Mammogram — right CC. 53 y/o patient.
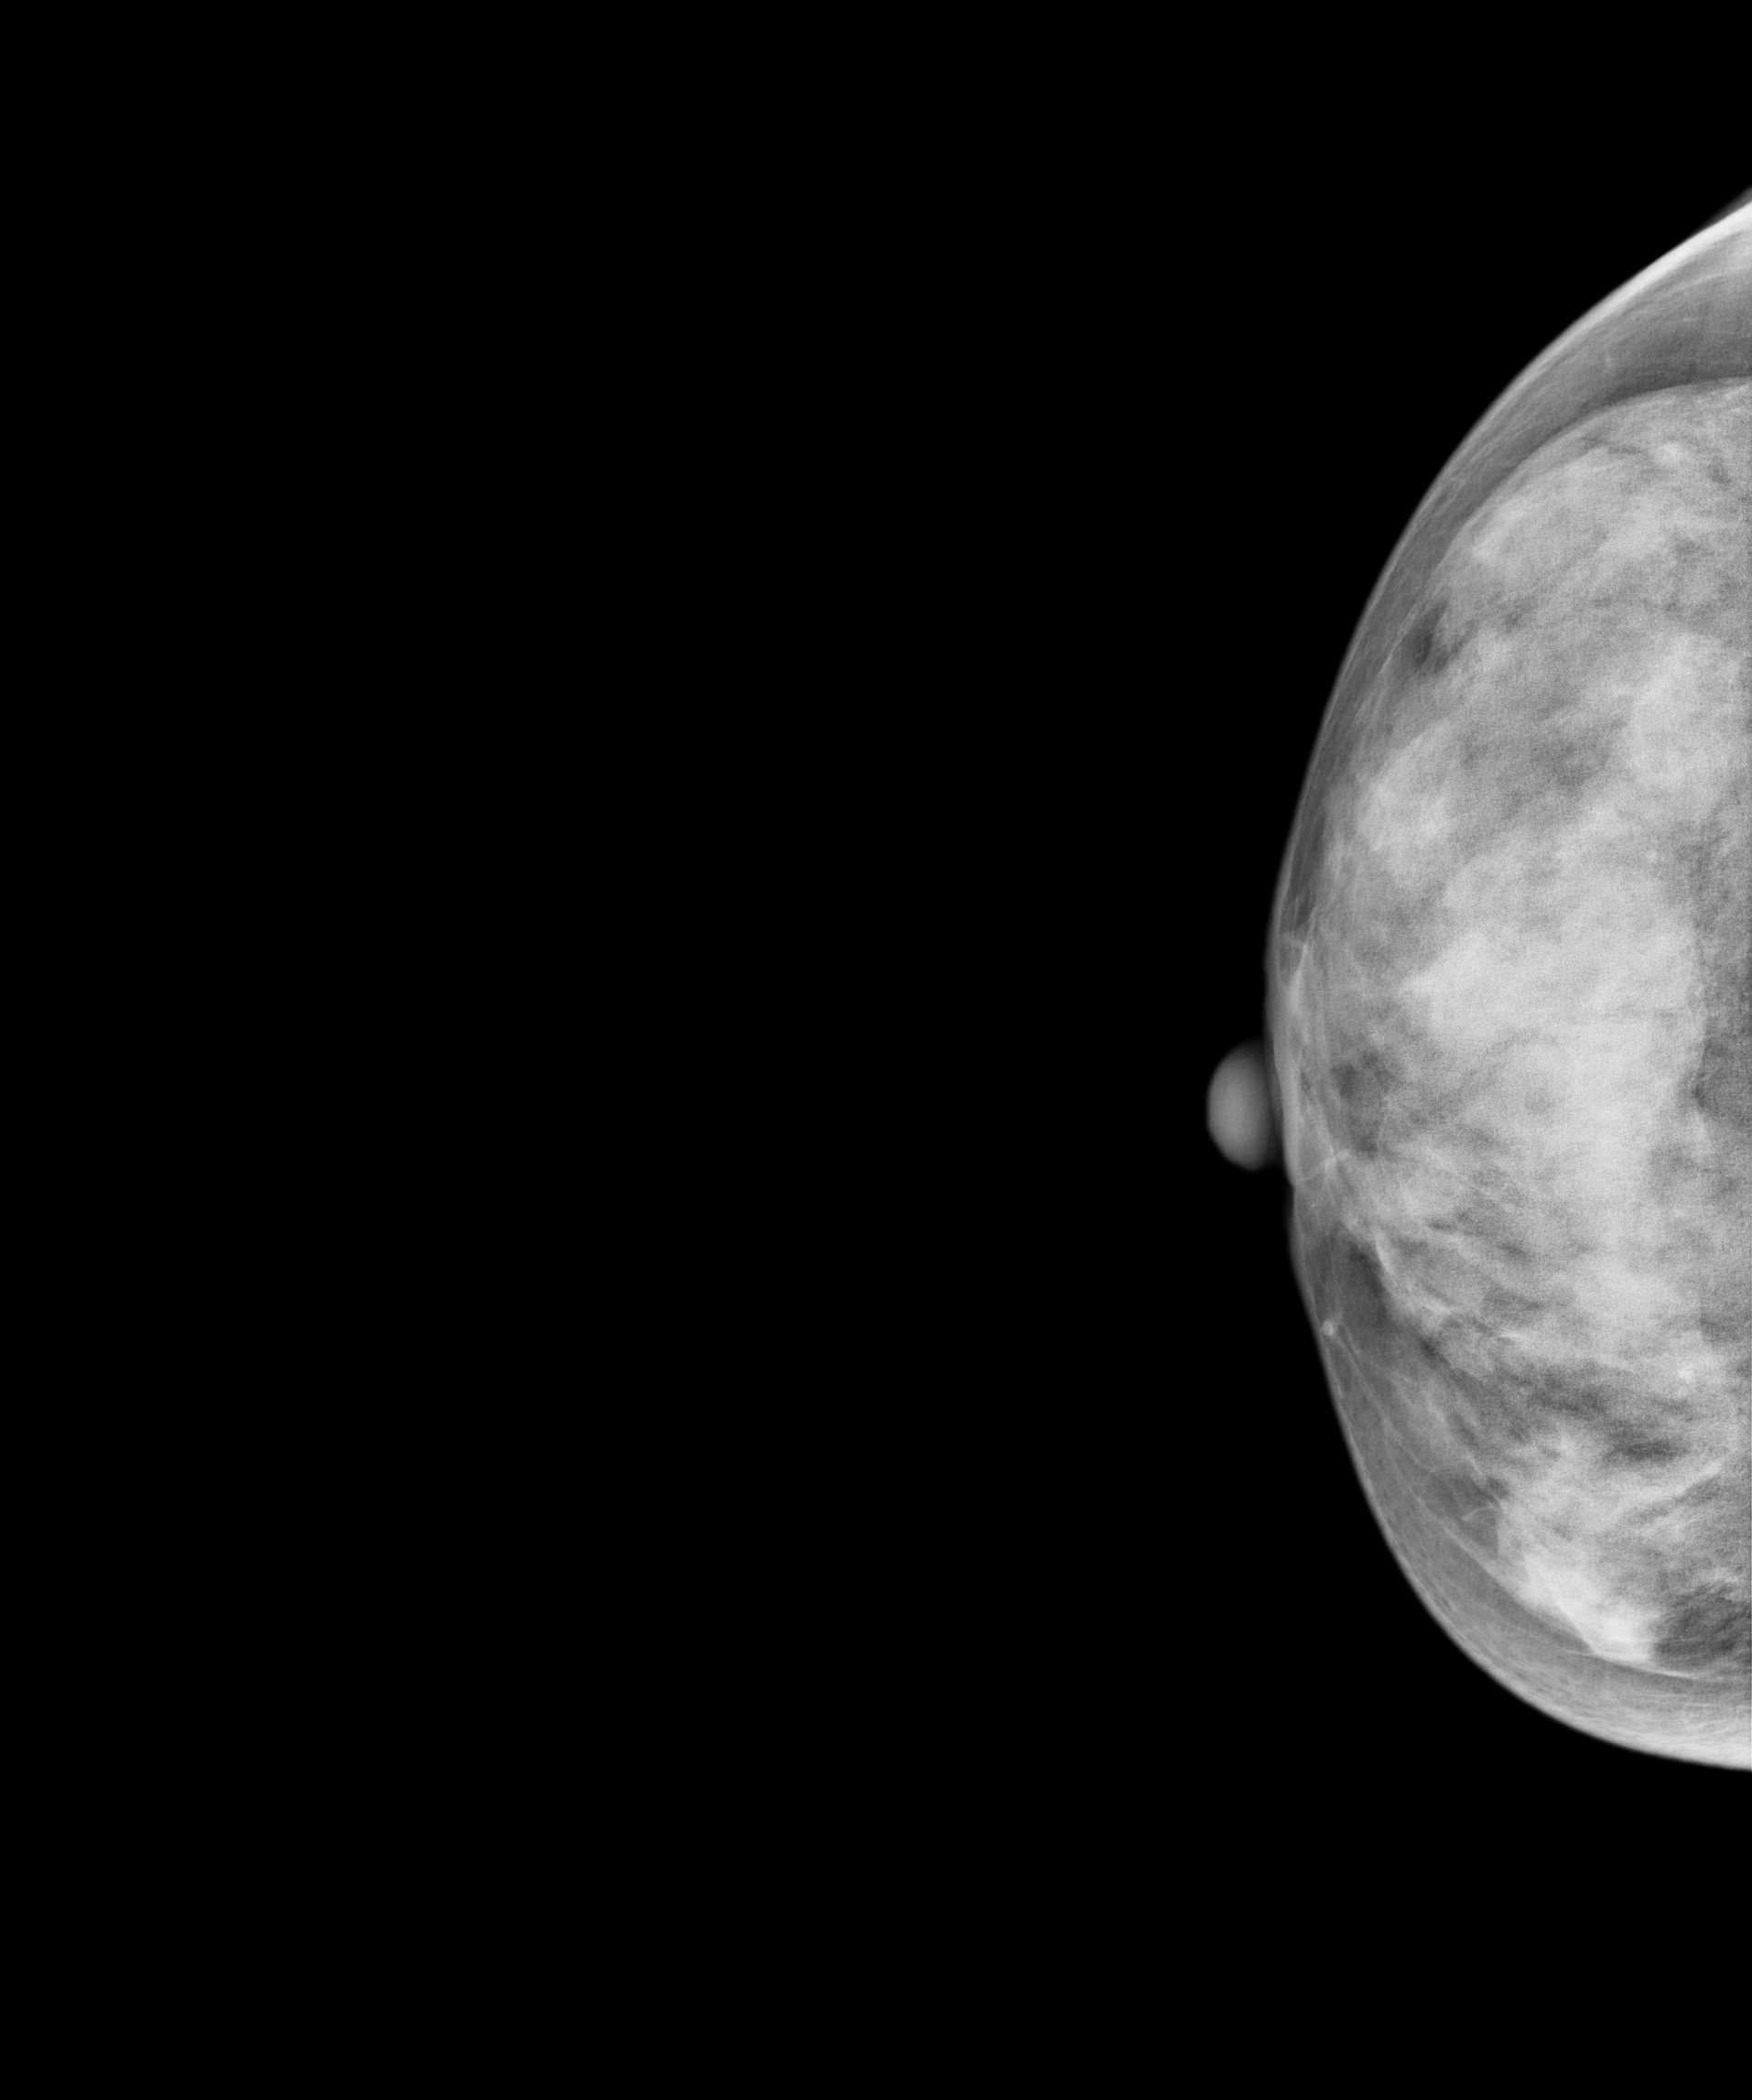
Contralateral breast — no documented abnormality on this side.